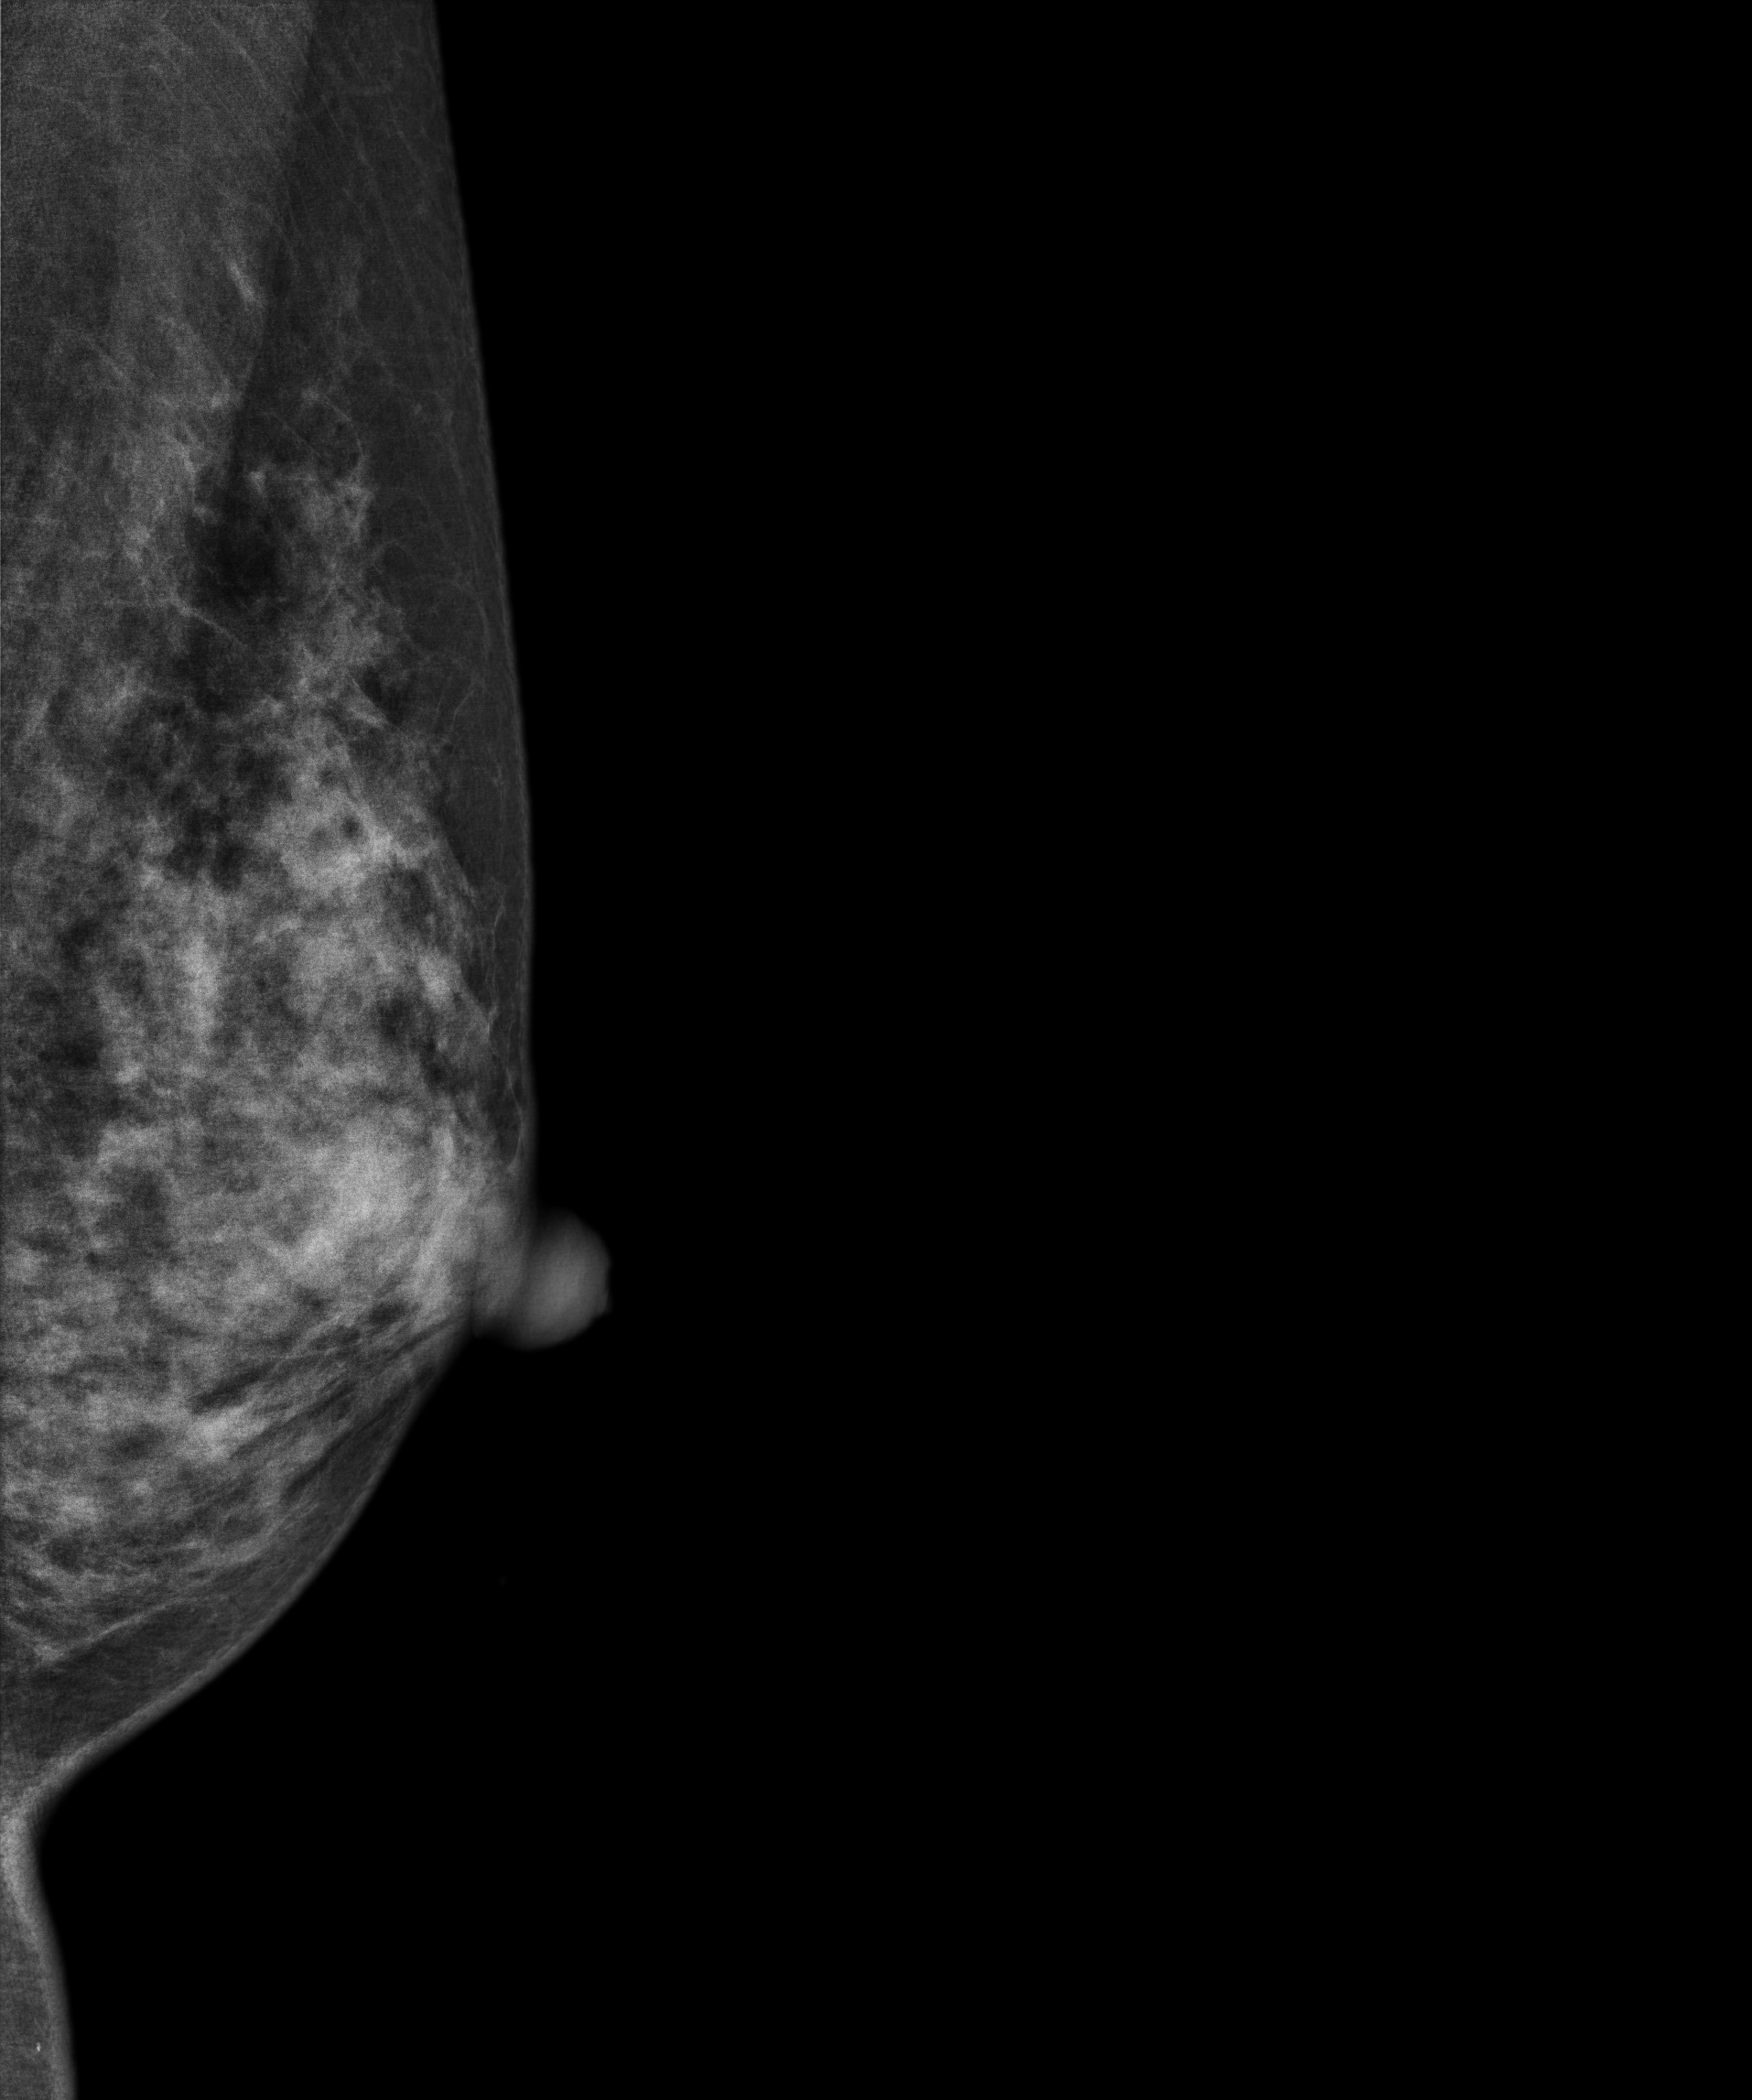
MLO mammogram of the left breast. 46 y/o patient.
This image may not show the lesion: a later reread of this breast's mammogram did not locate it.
This breast has a mass, biopsy-proven benign.